CC mammogram of the left breast. 43-year-old patient.
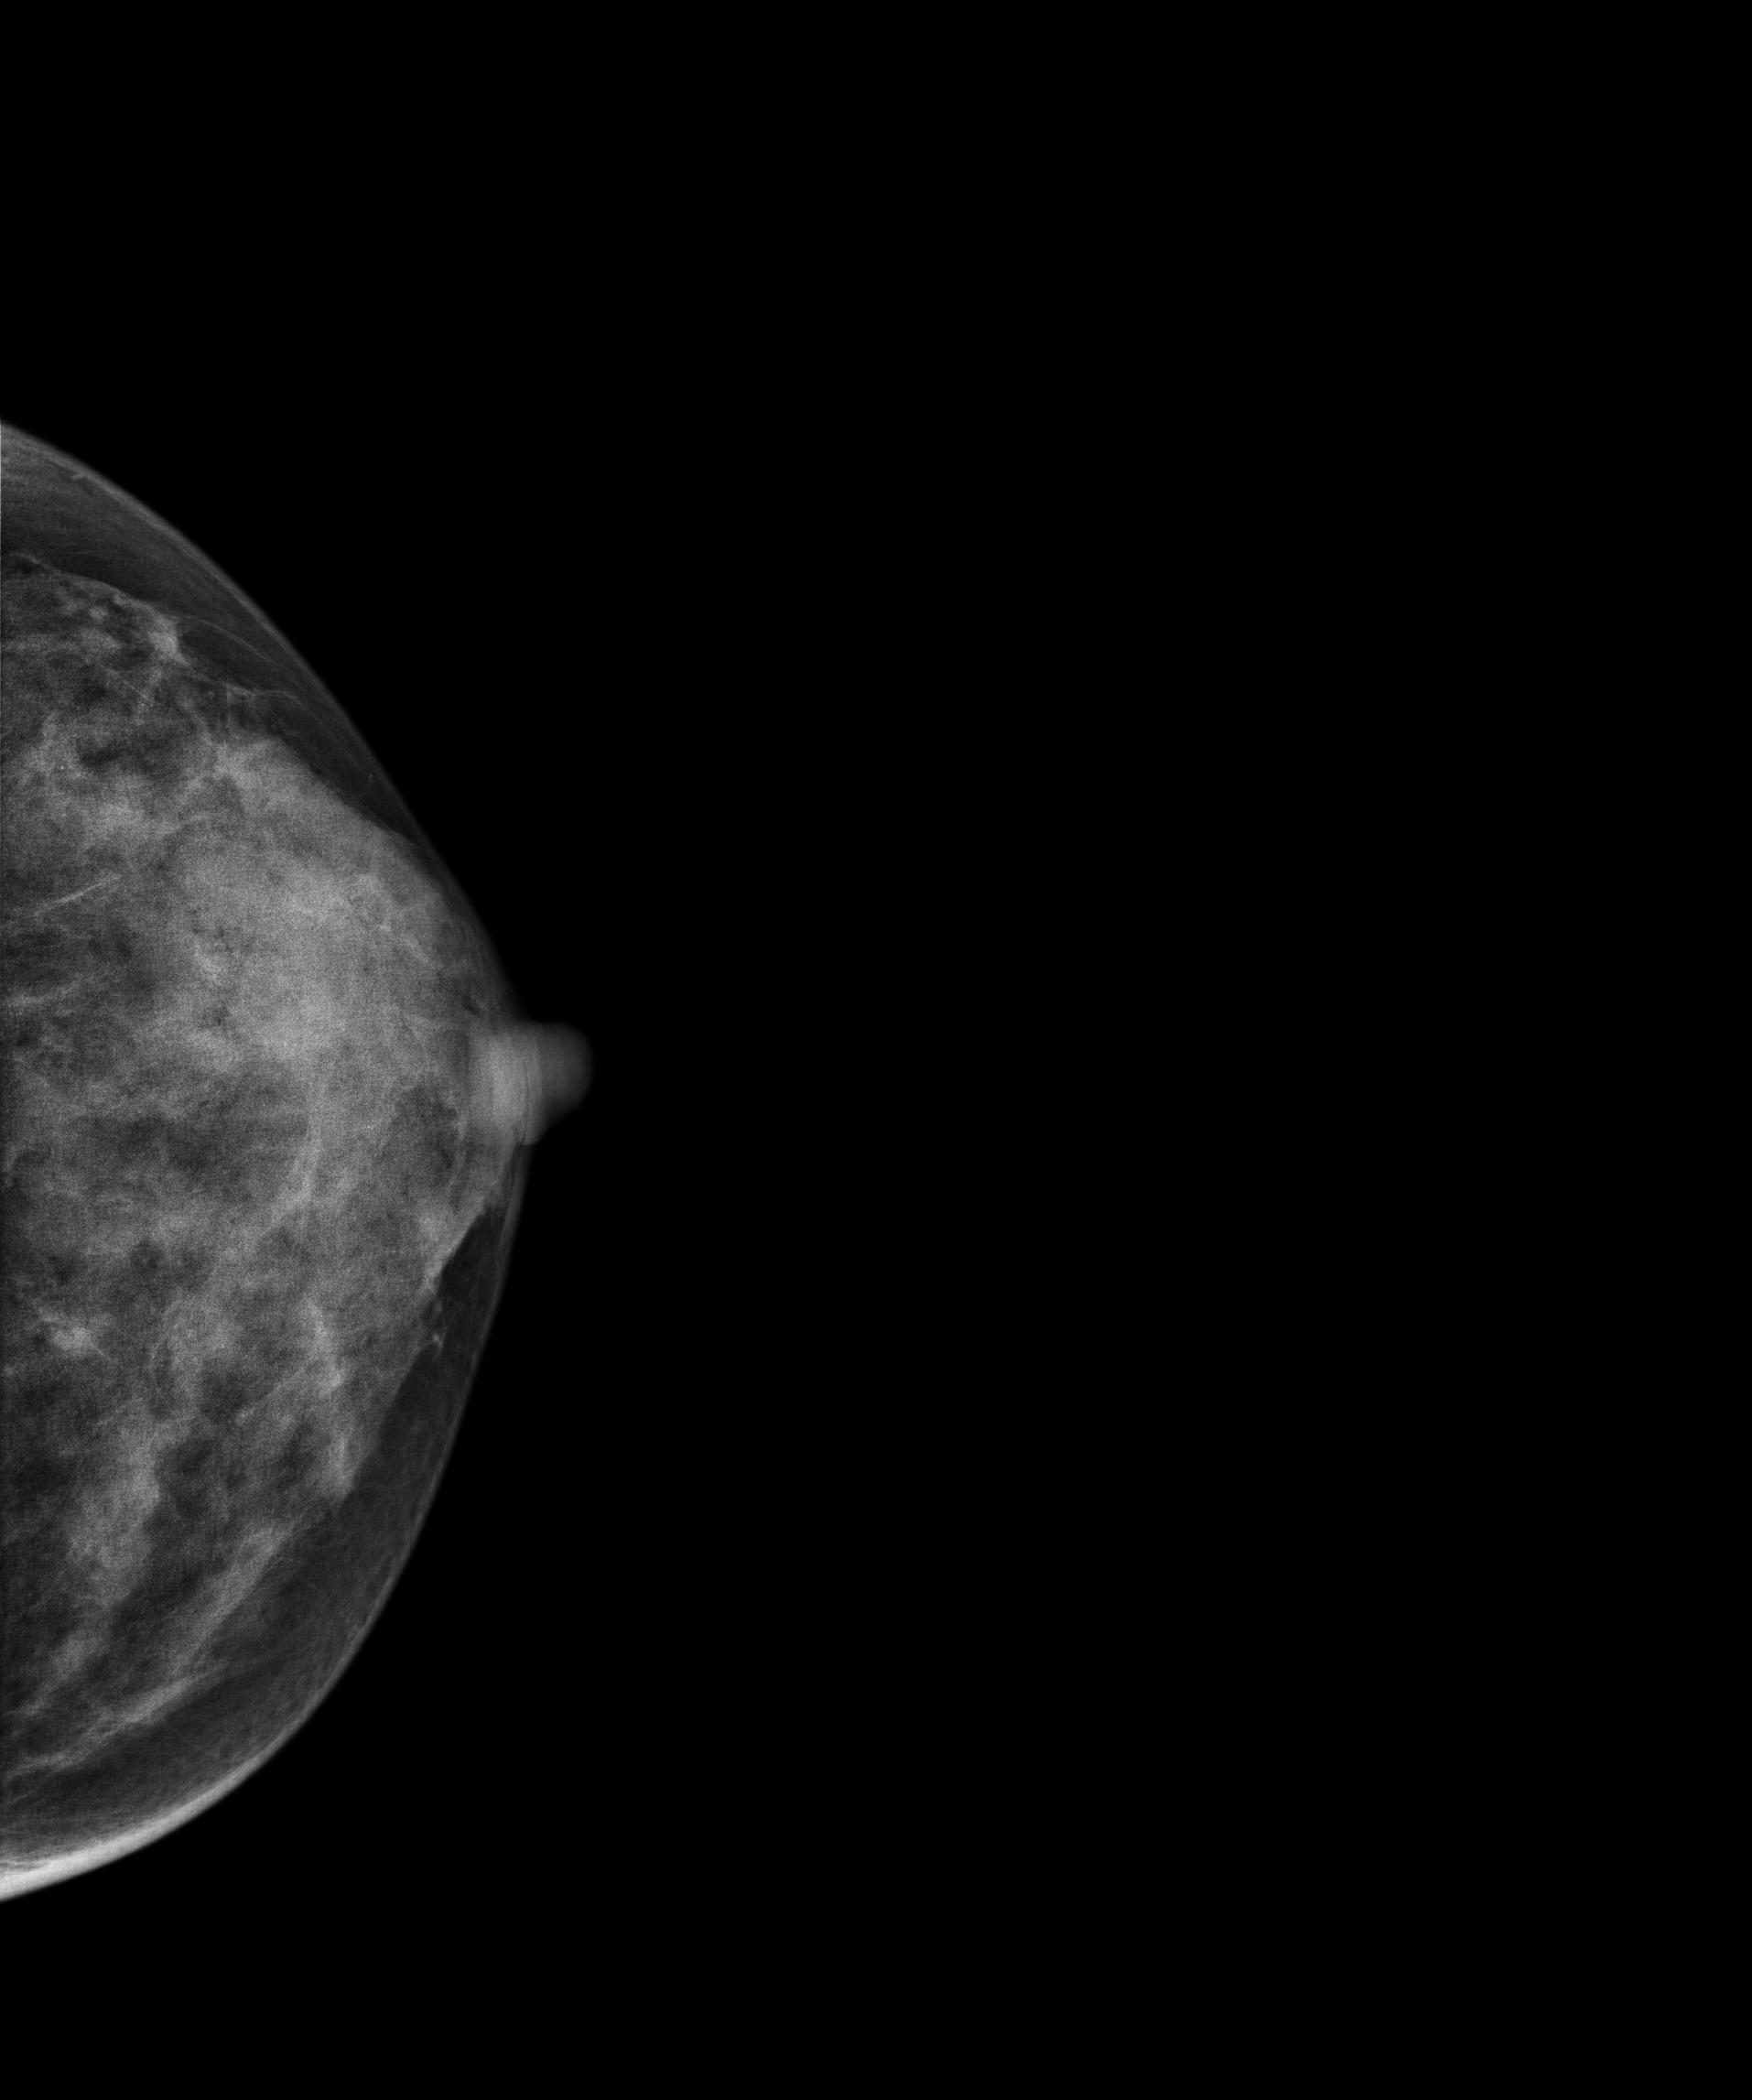
Contralateral breast — no documented abnormality on this side.